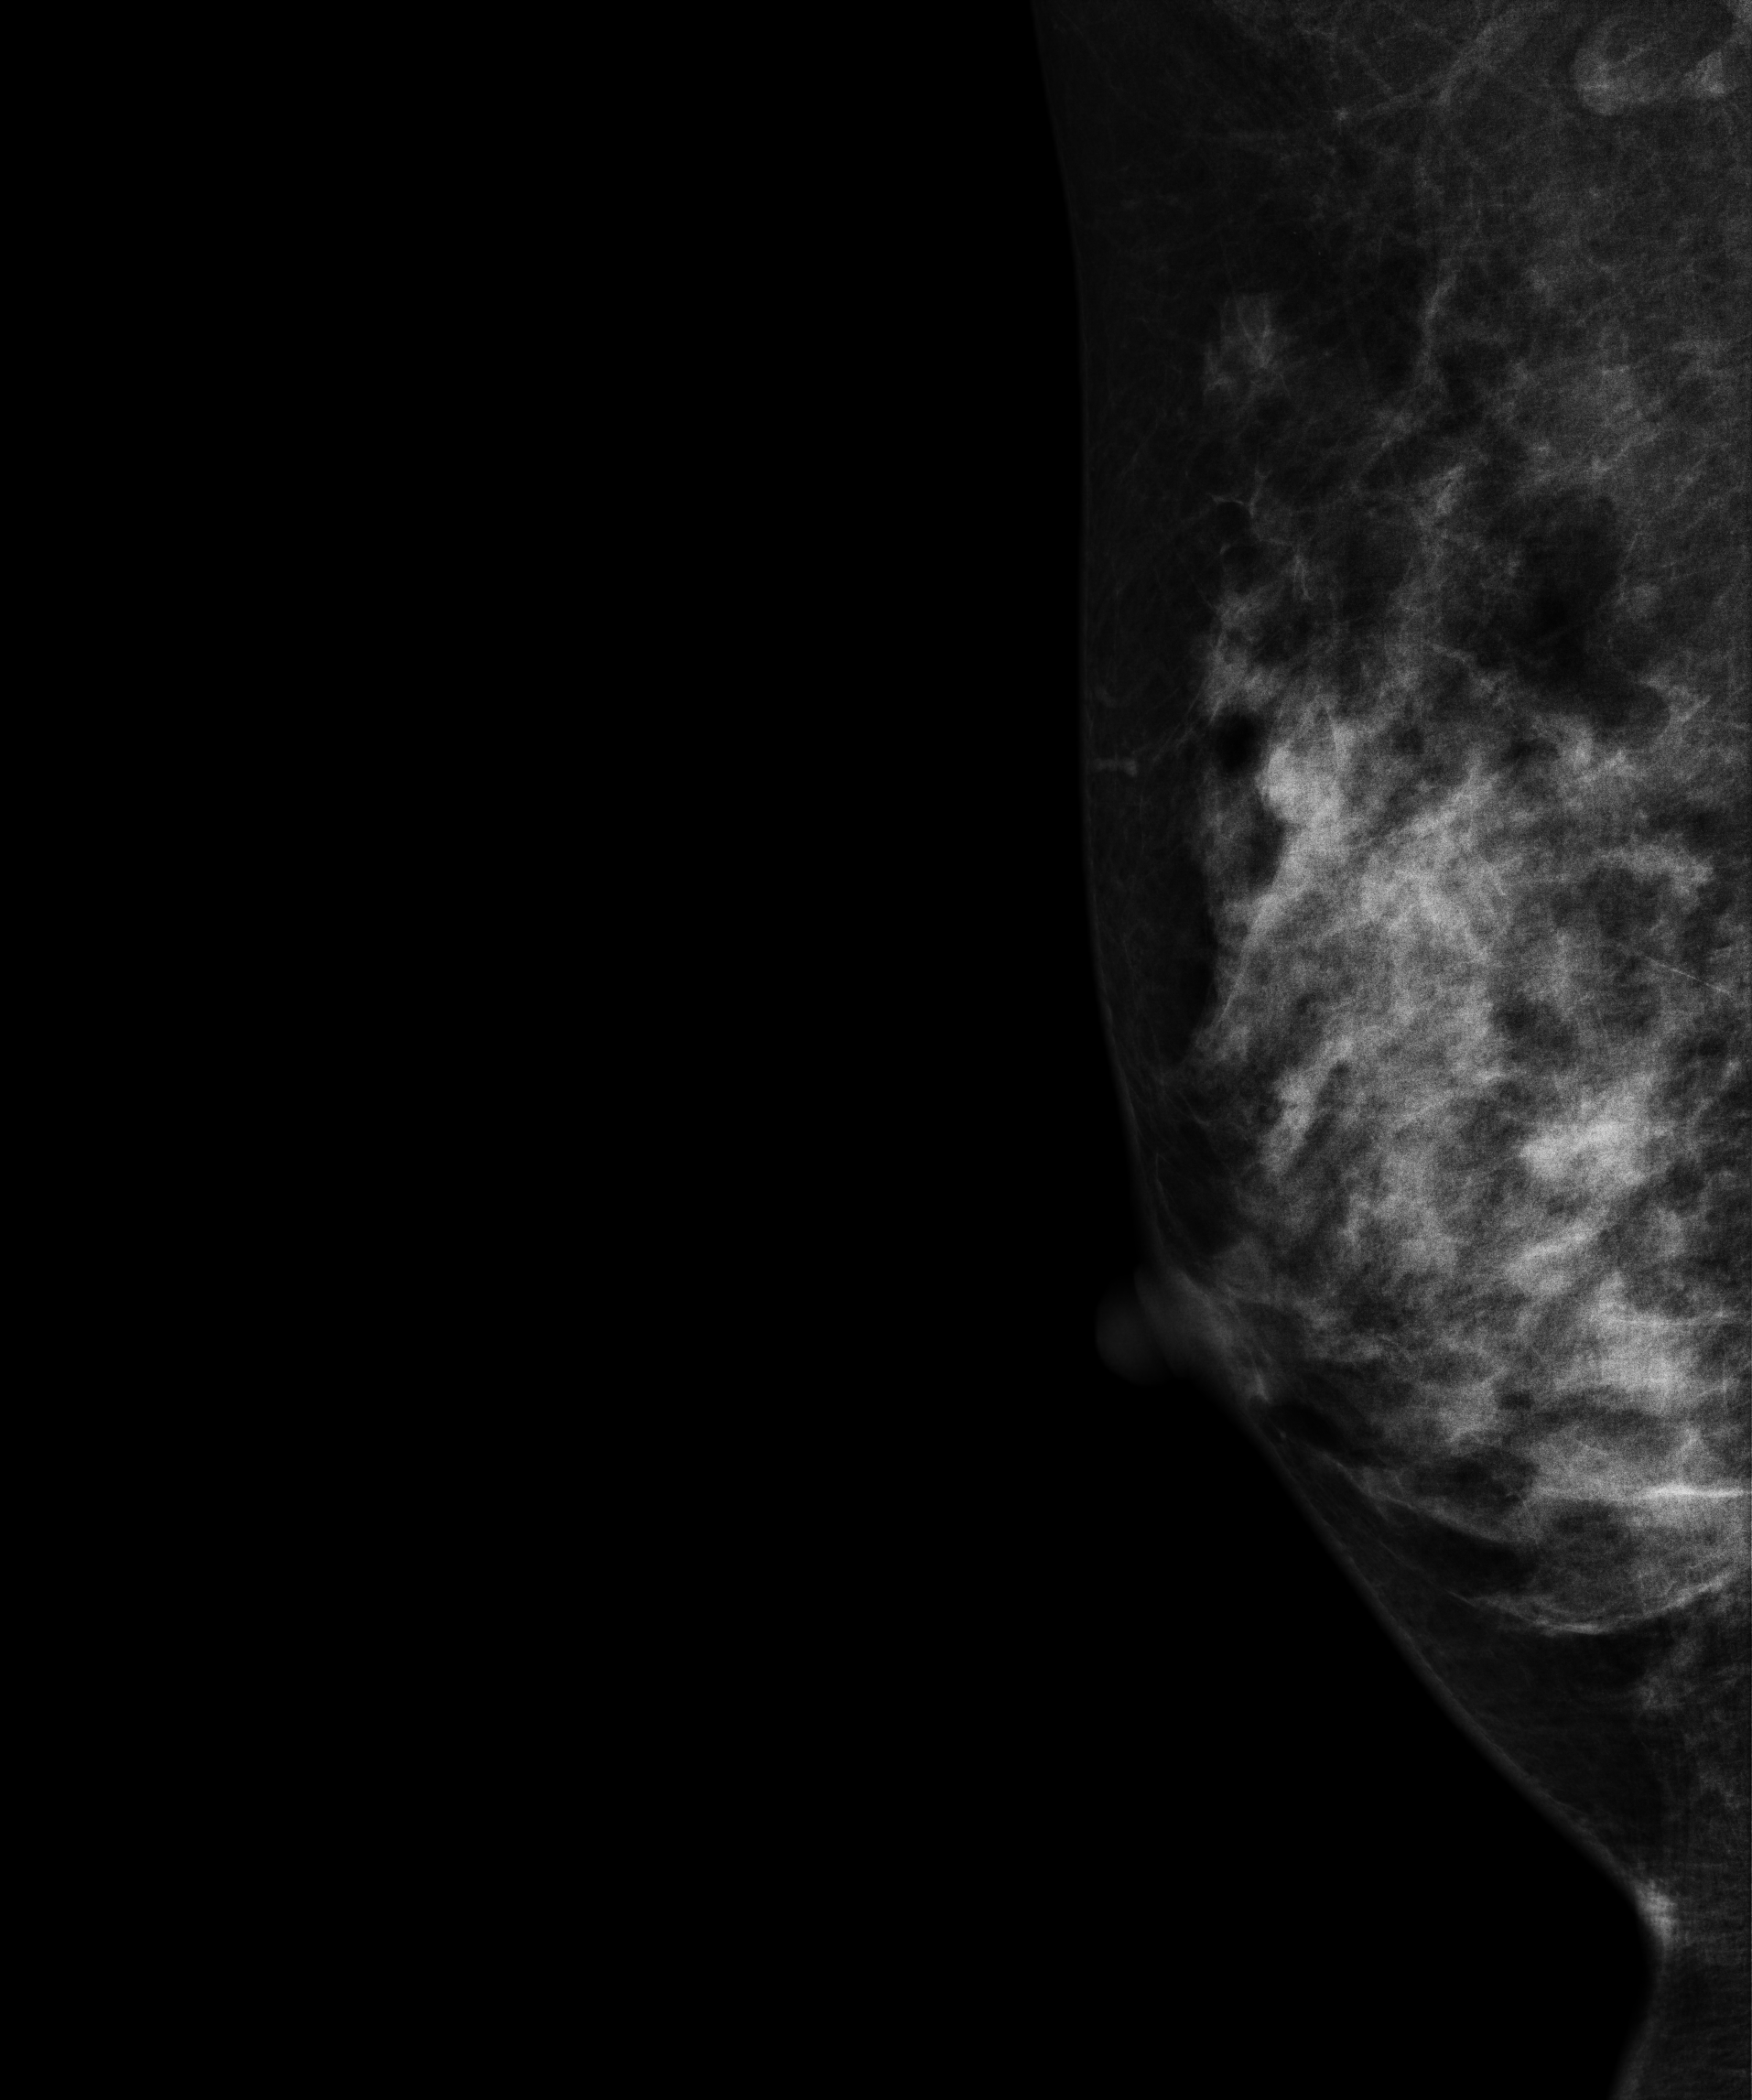
Digital mammography. Right breast, medio-lateral oblique projection. 43 y/o patient.
Contralateral breast — no documented abnormality on this side.